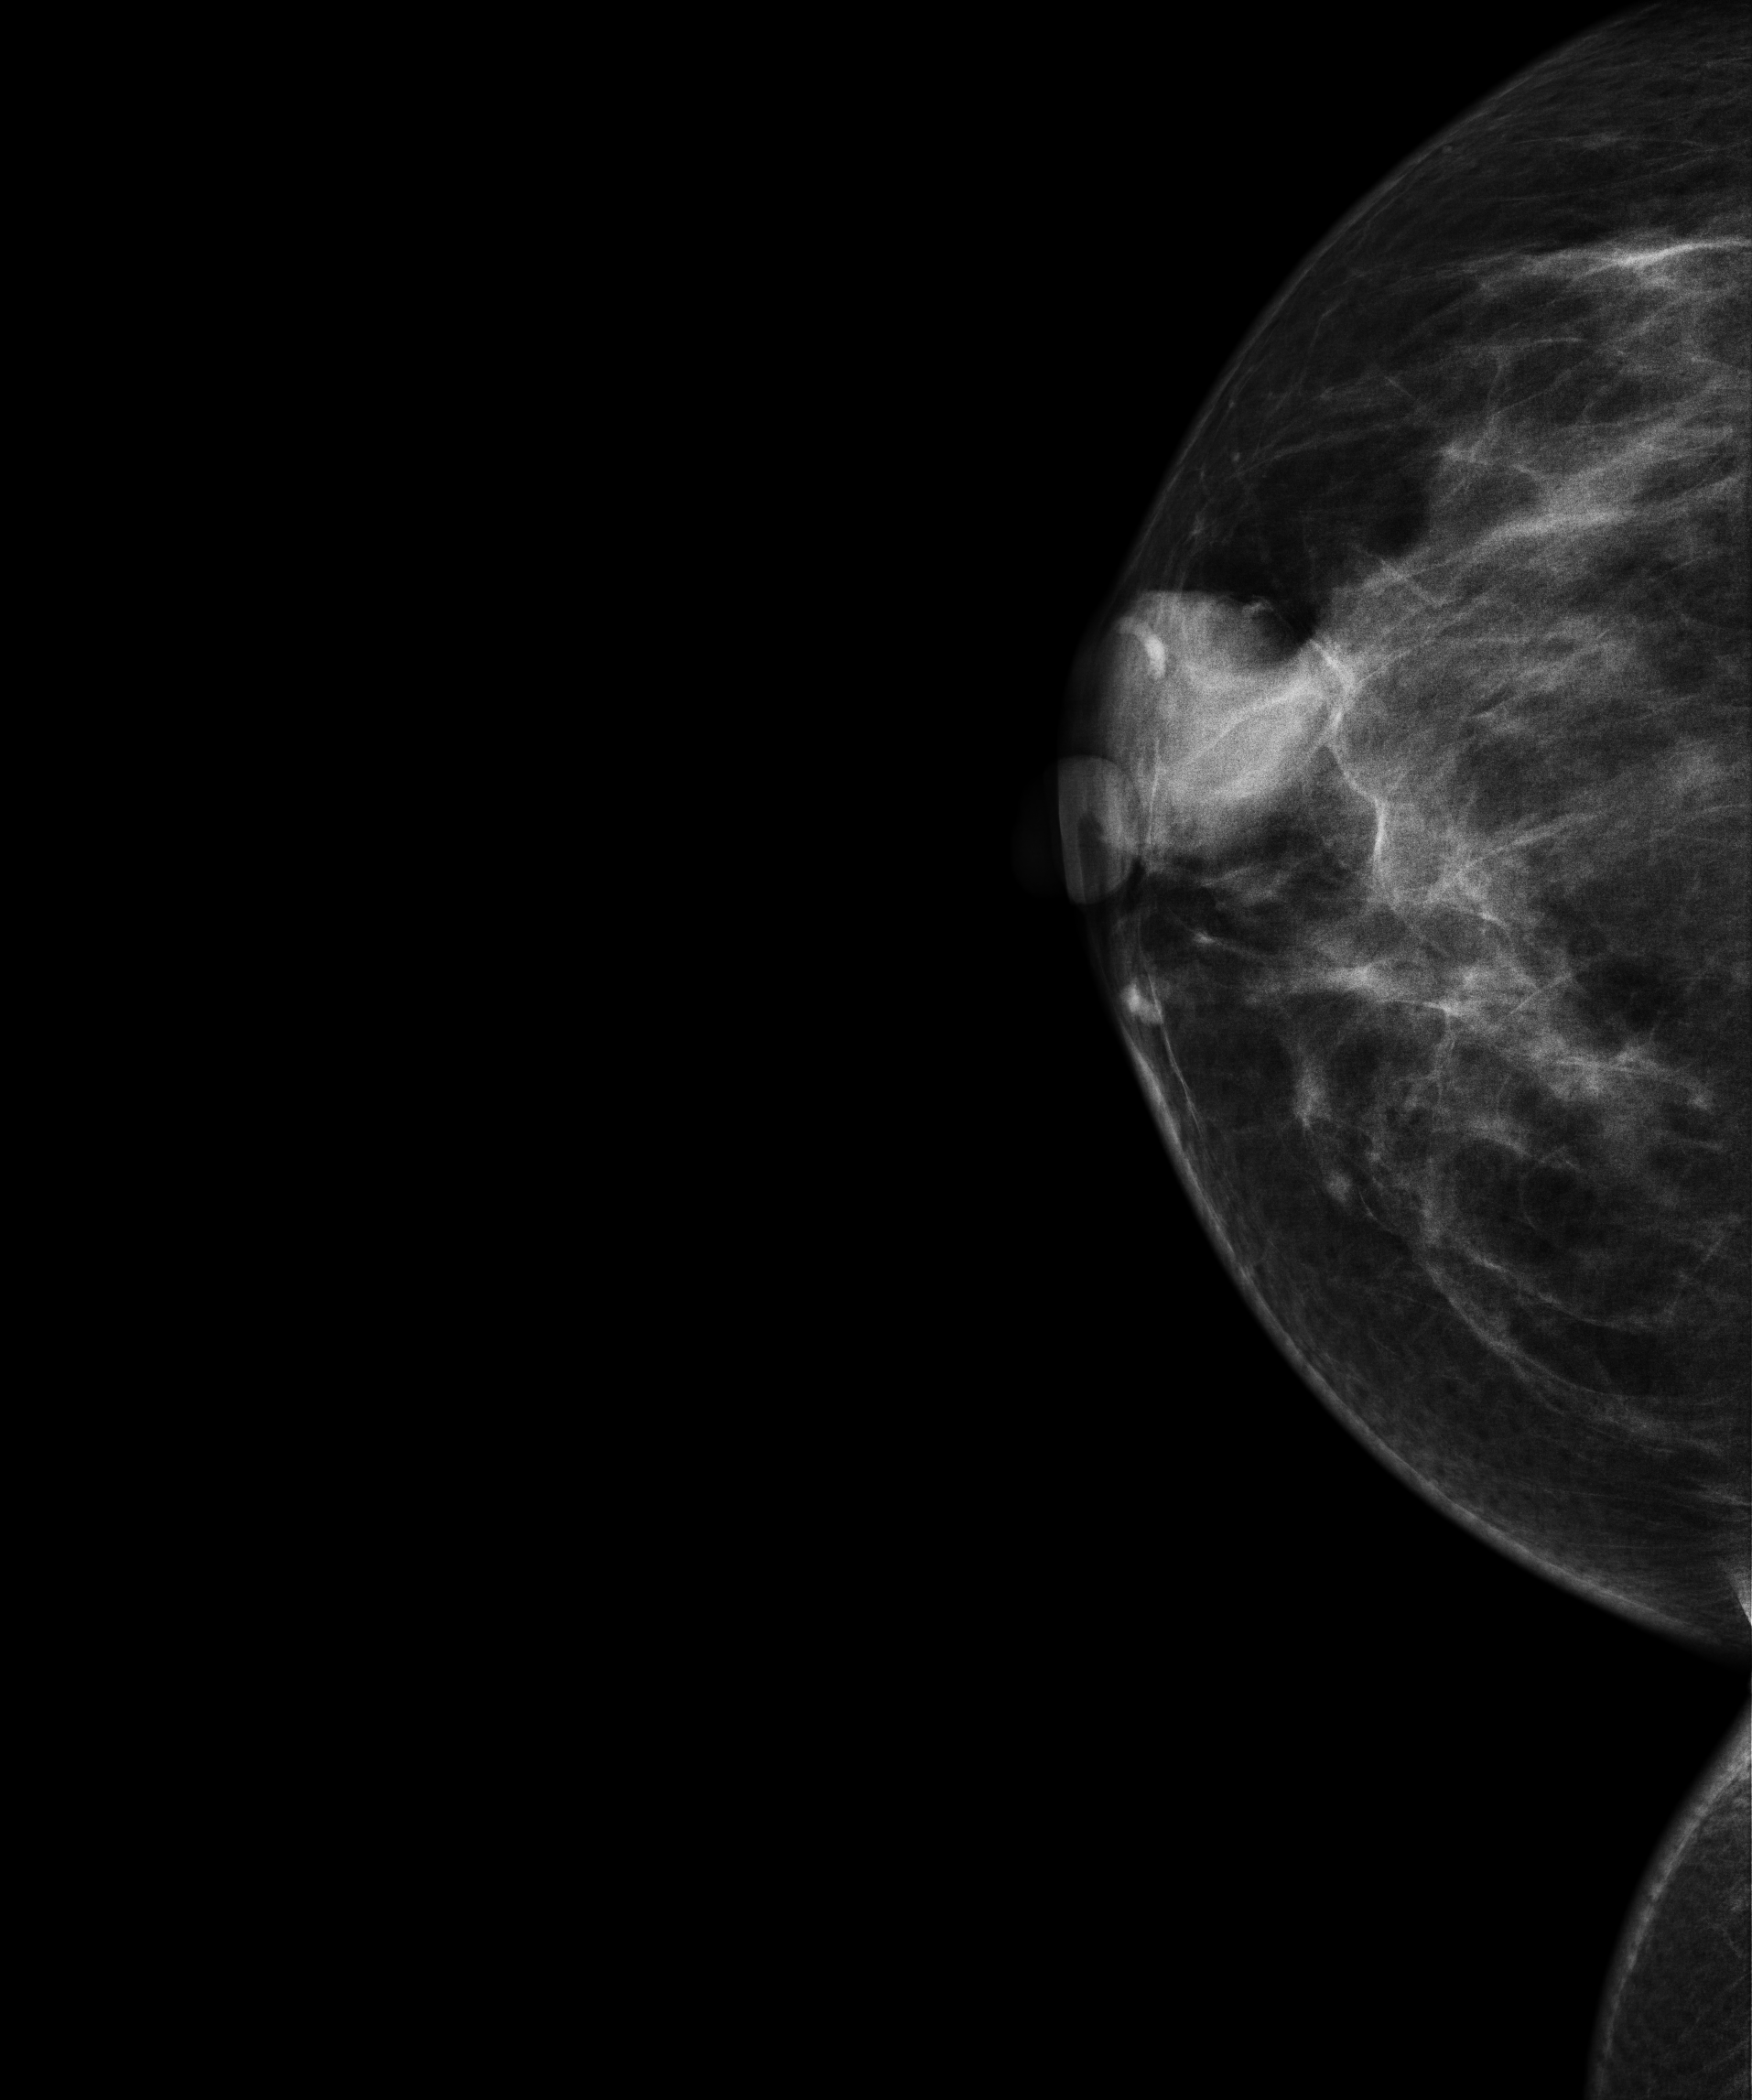
Mammogram — right cranio-caudal. 36 y/o patient.
This breast has a mass, histologically confirmed benign.